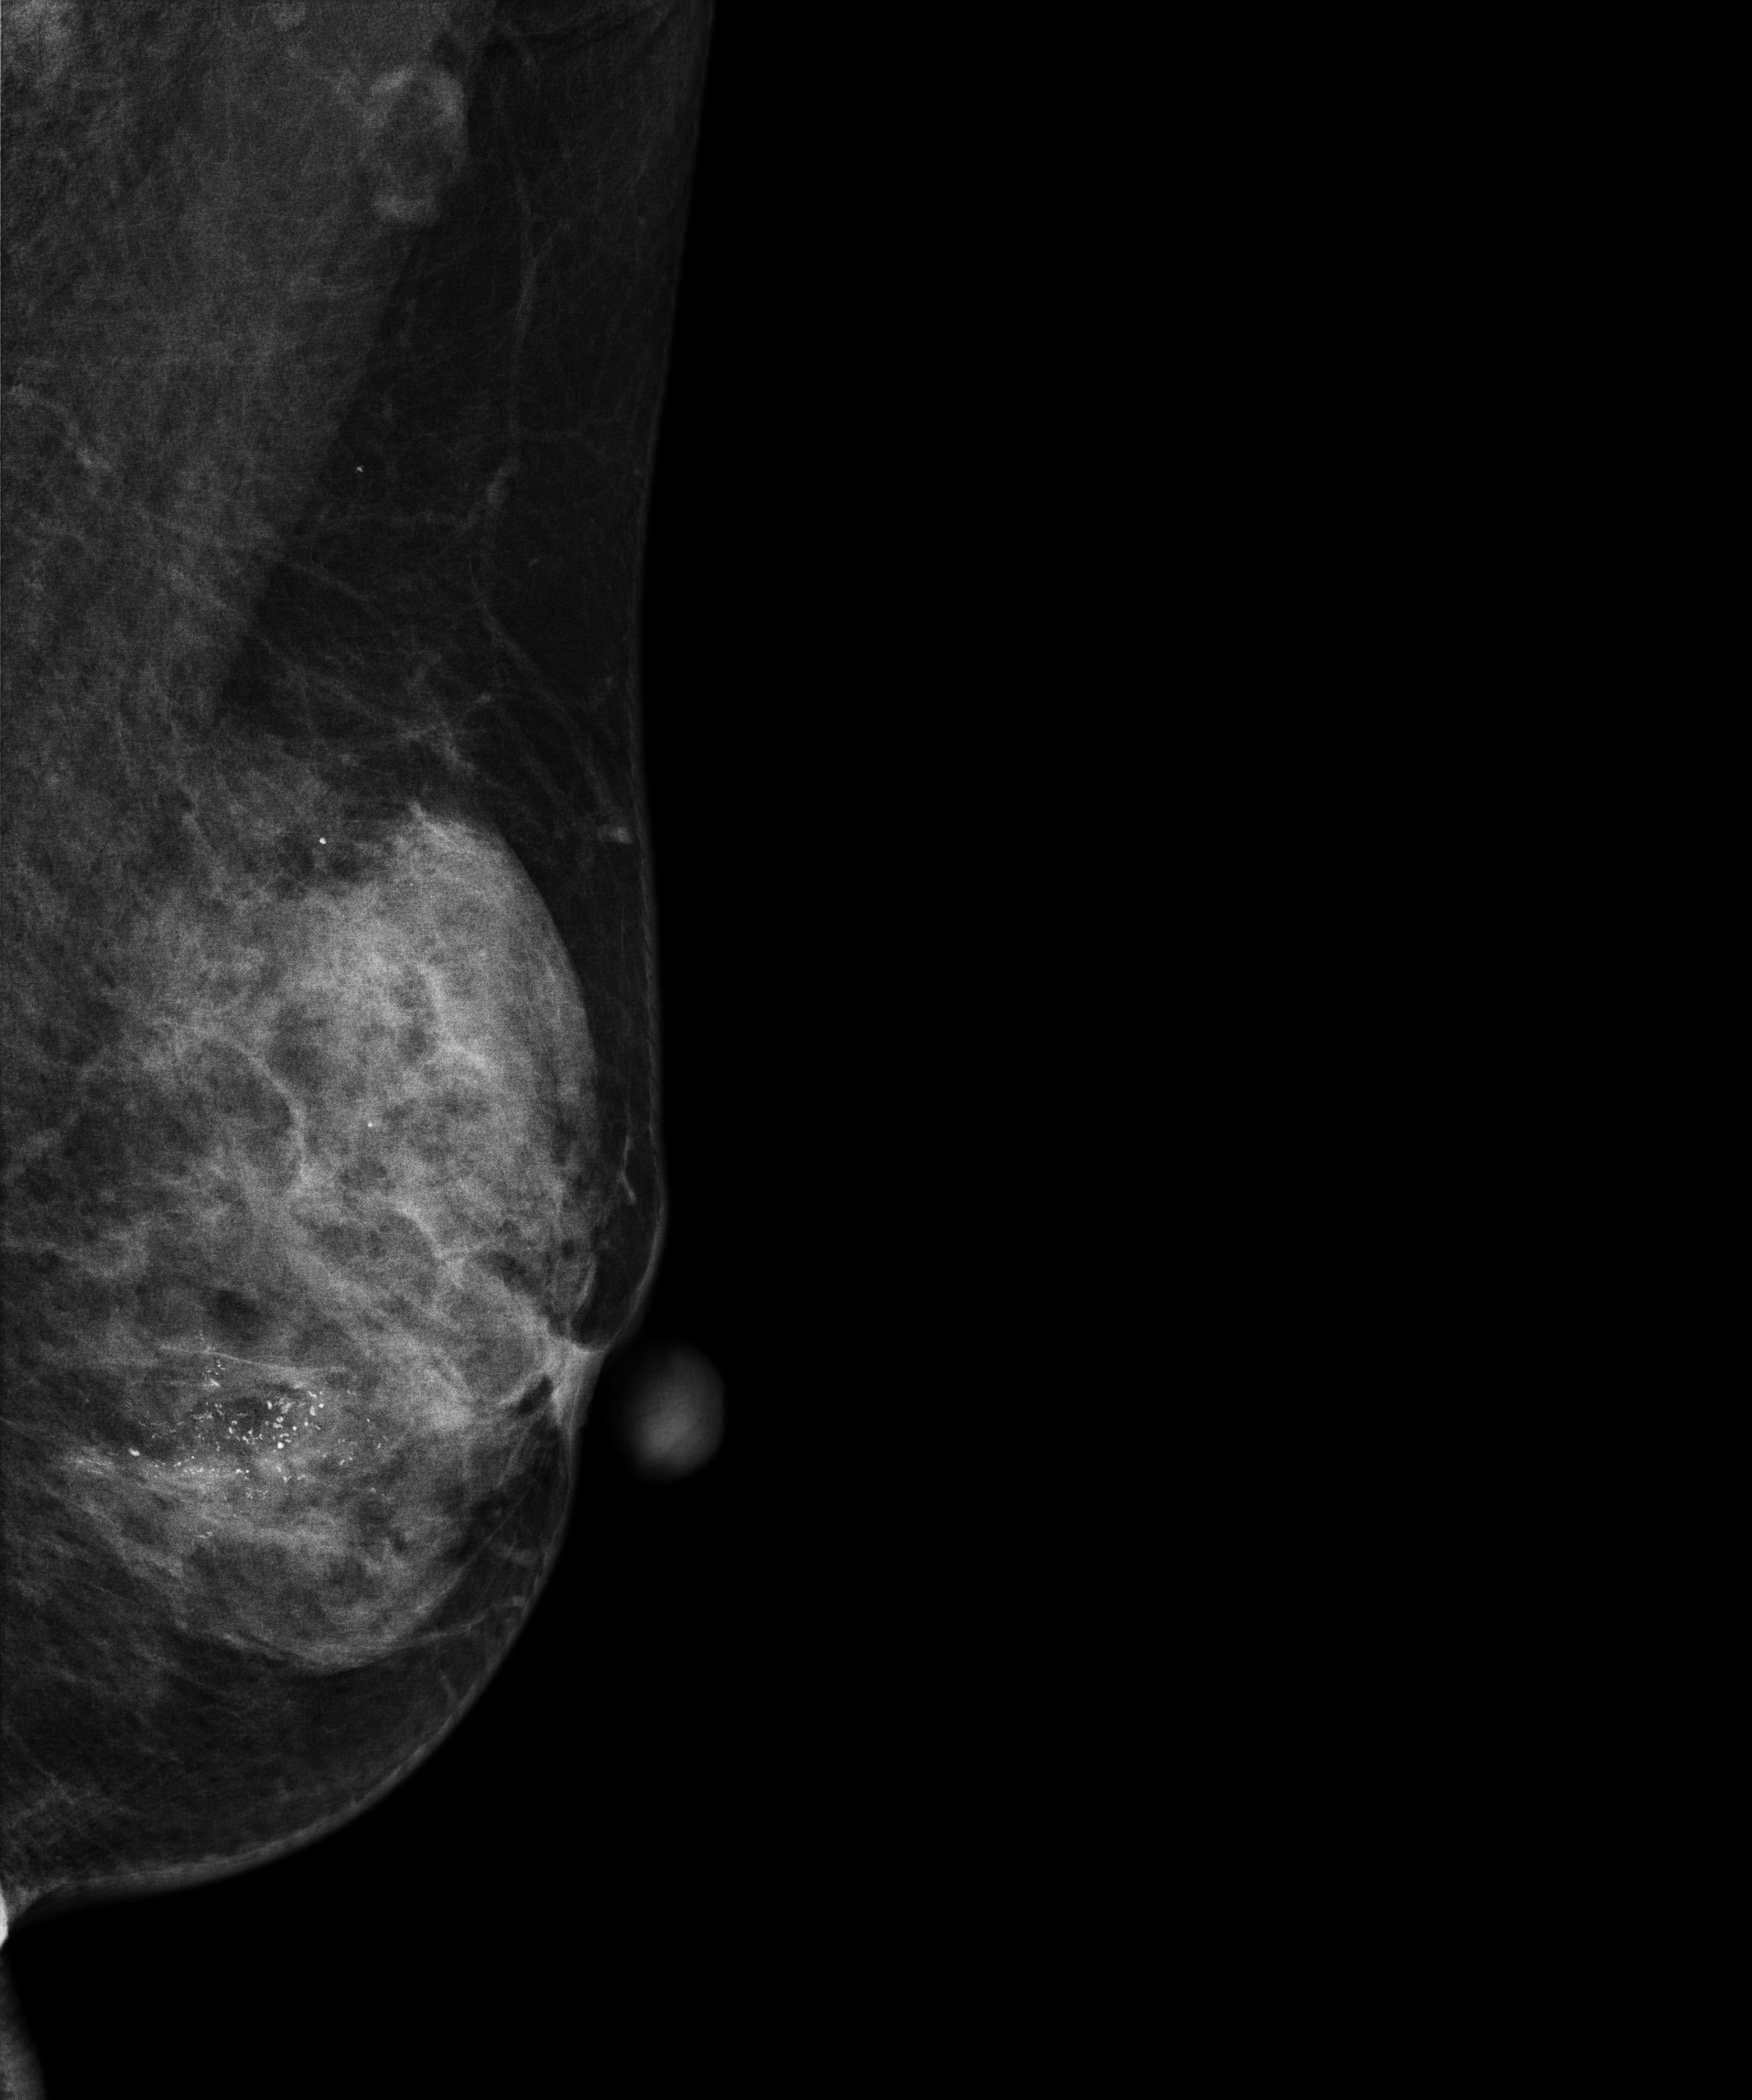
Mammogram — left medio-lateral oblique. 58 y/o patient.
This breast has calcifications, biopsy-proven malignant. Molecular subtype: luminal B.